CC mammogram of the left breast. 47 y/o patient.
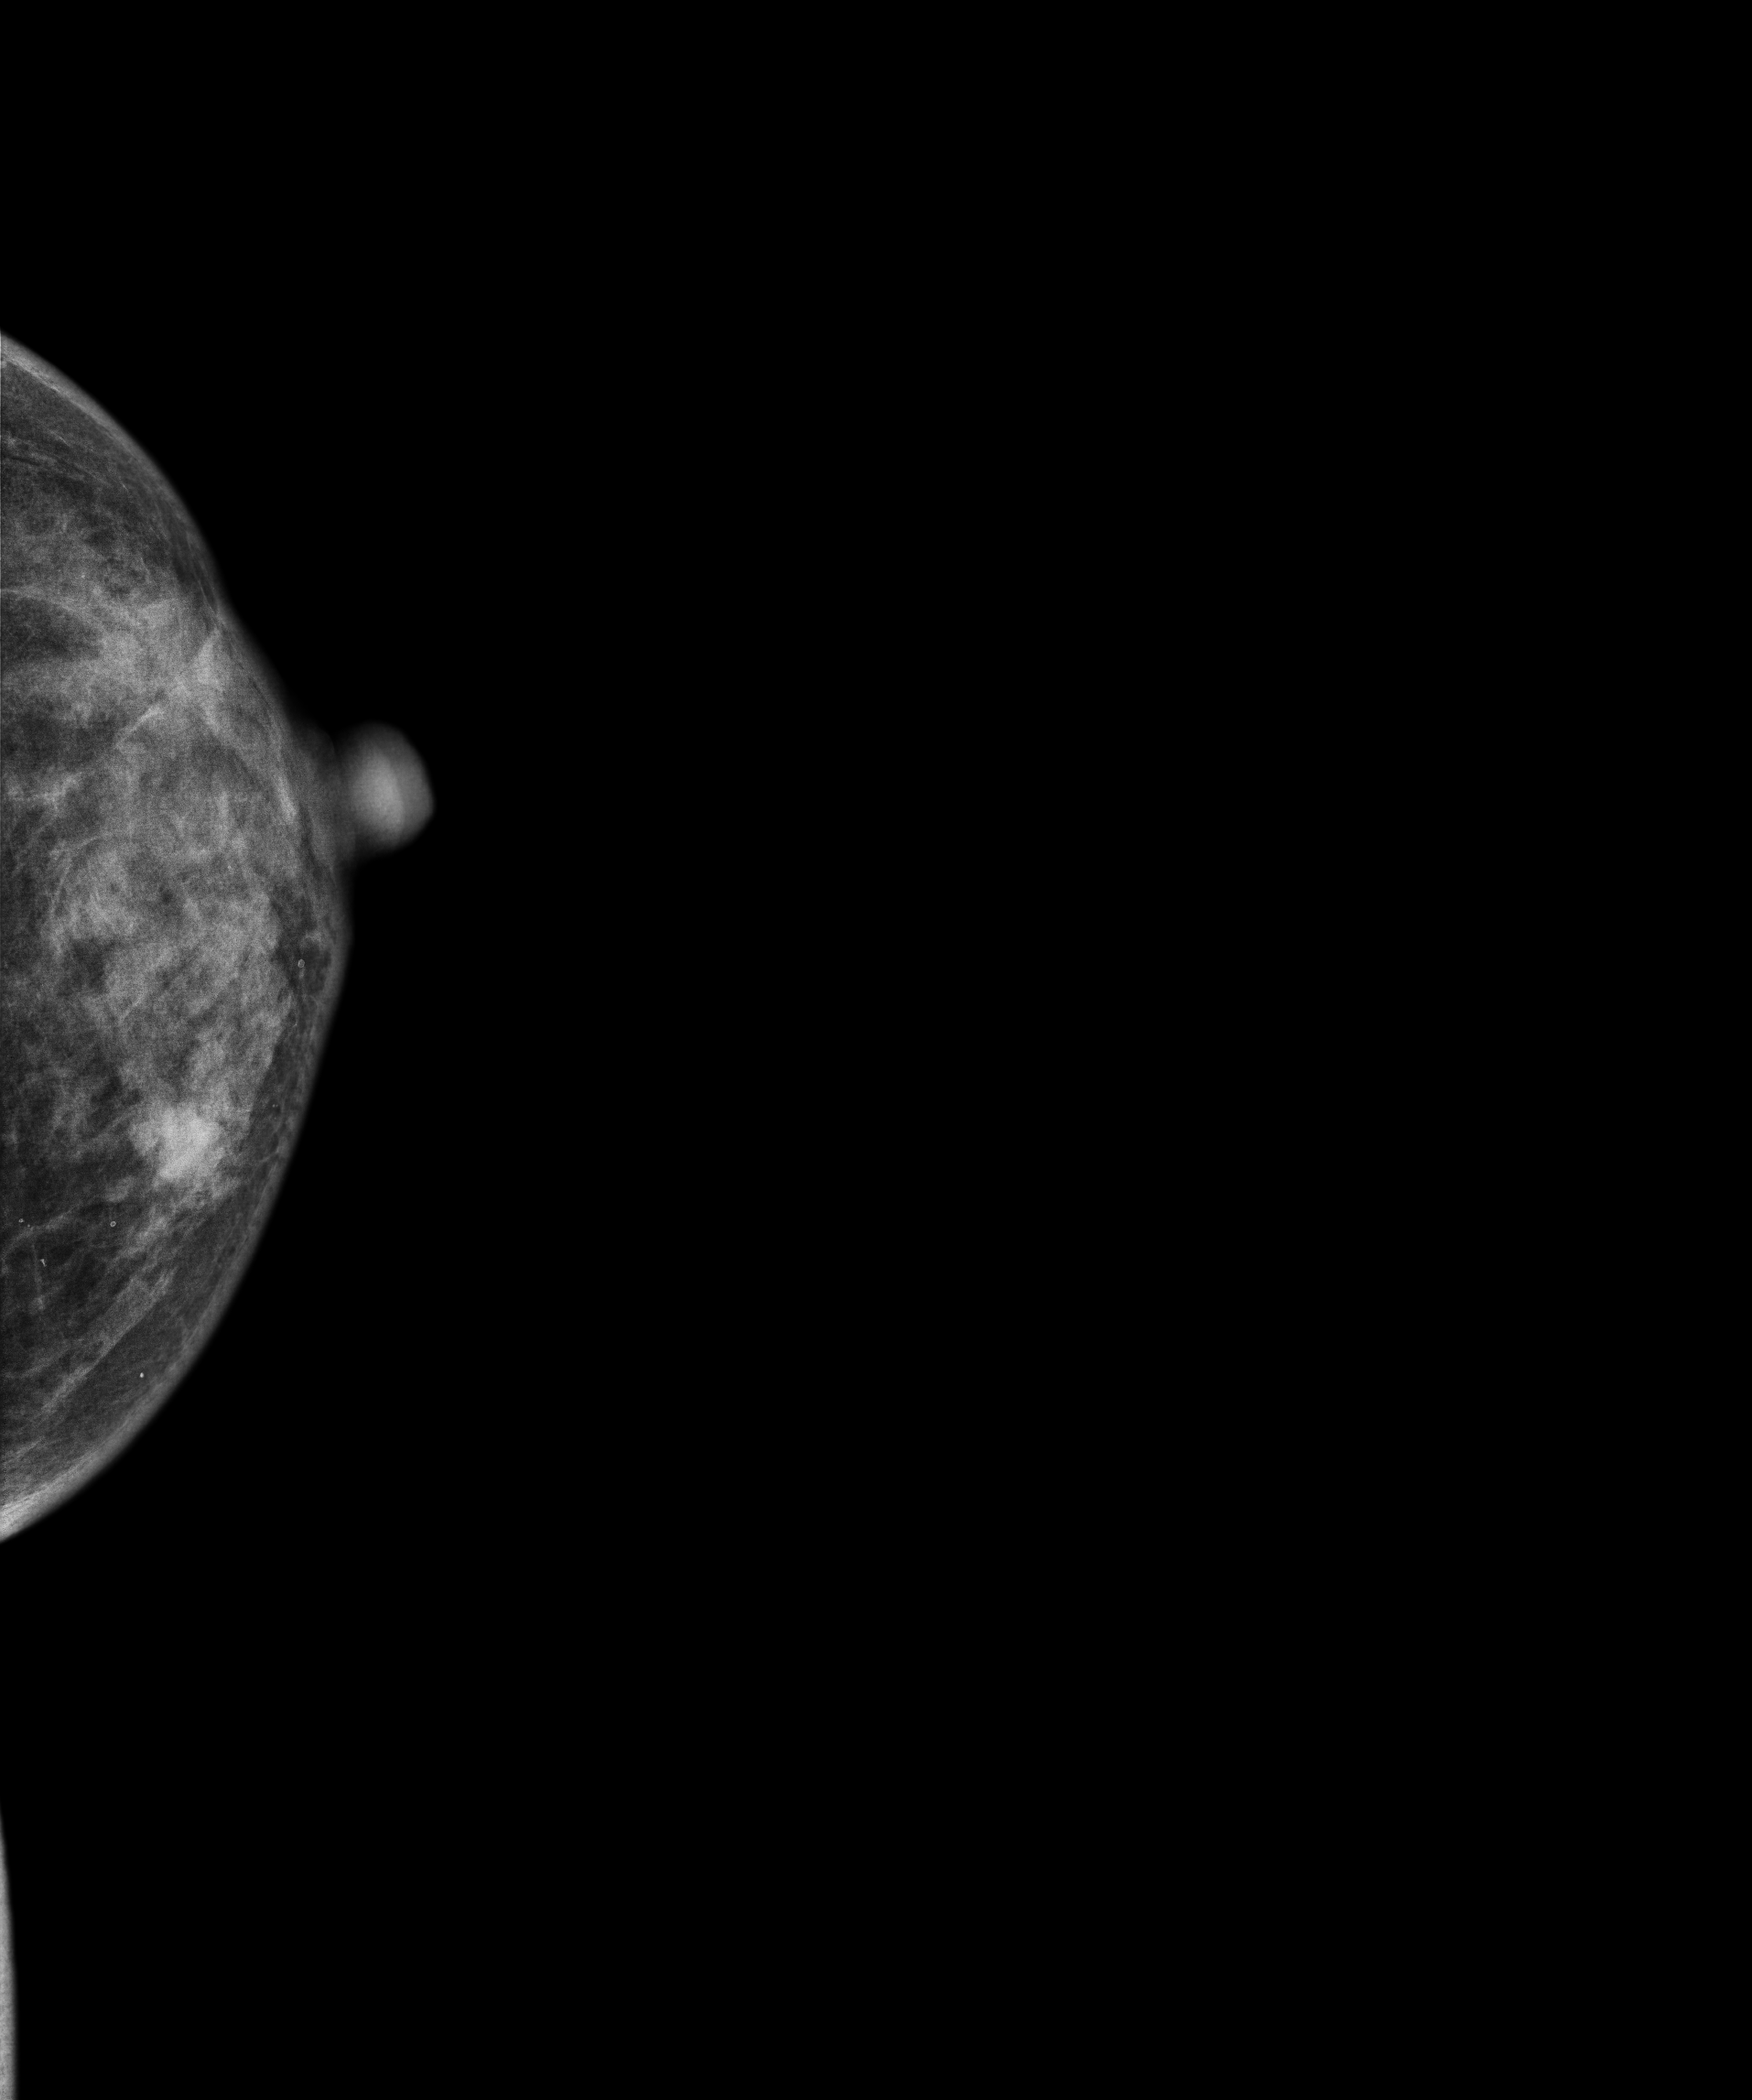
This breast has a mass, histologically confirmed benign.